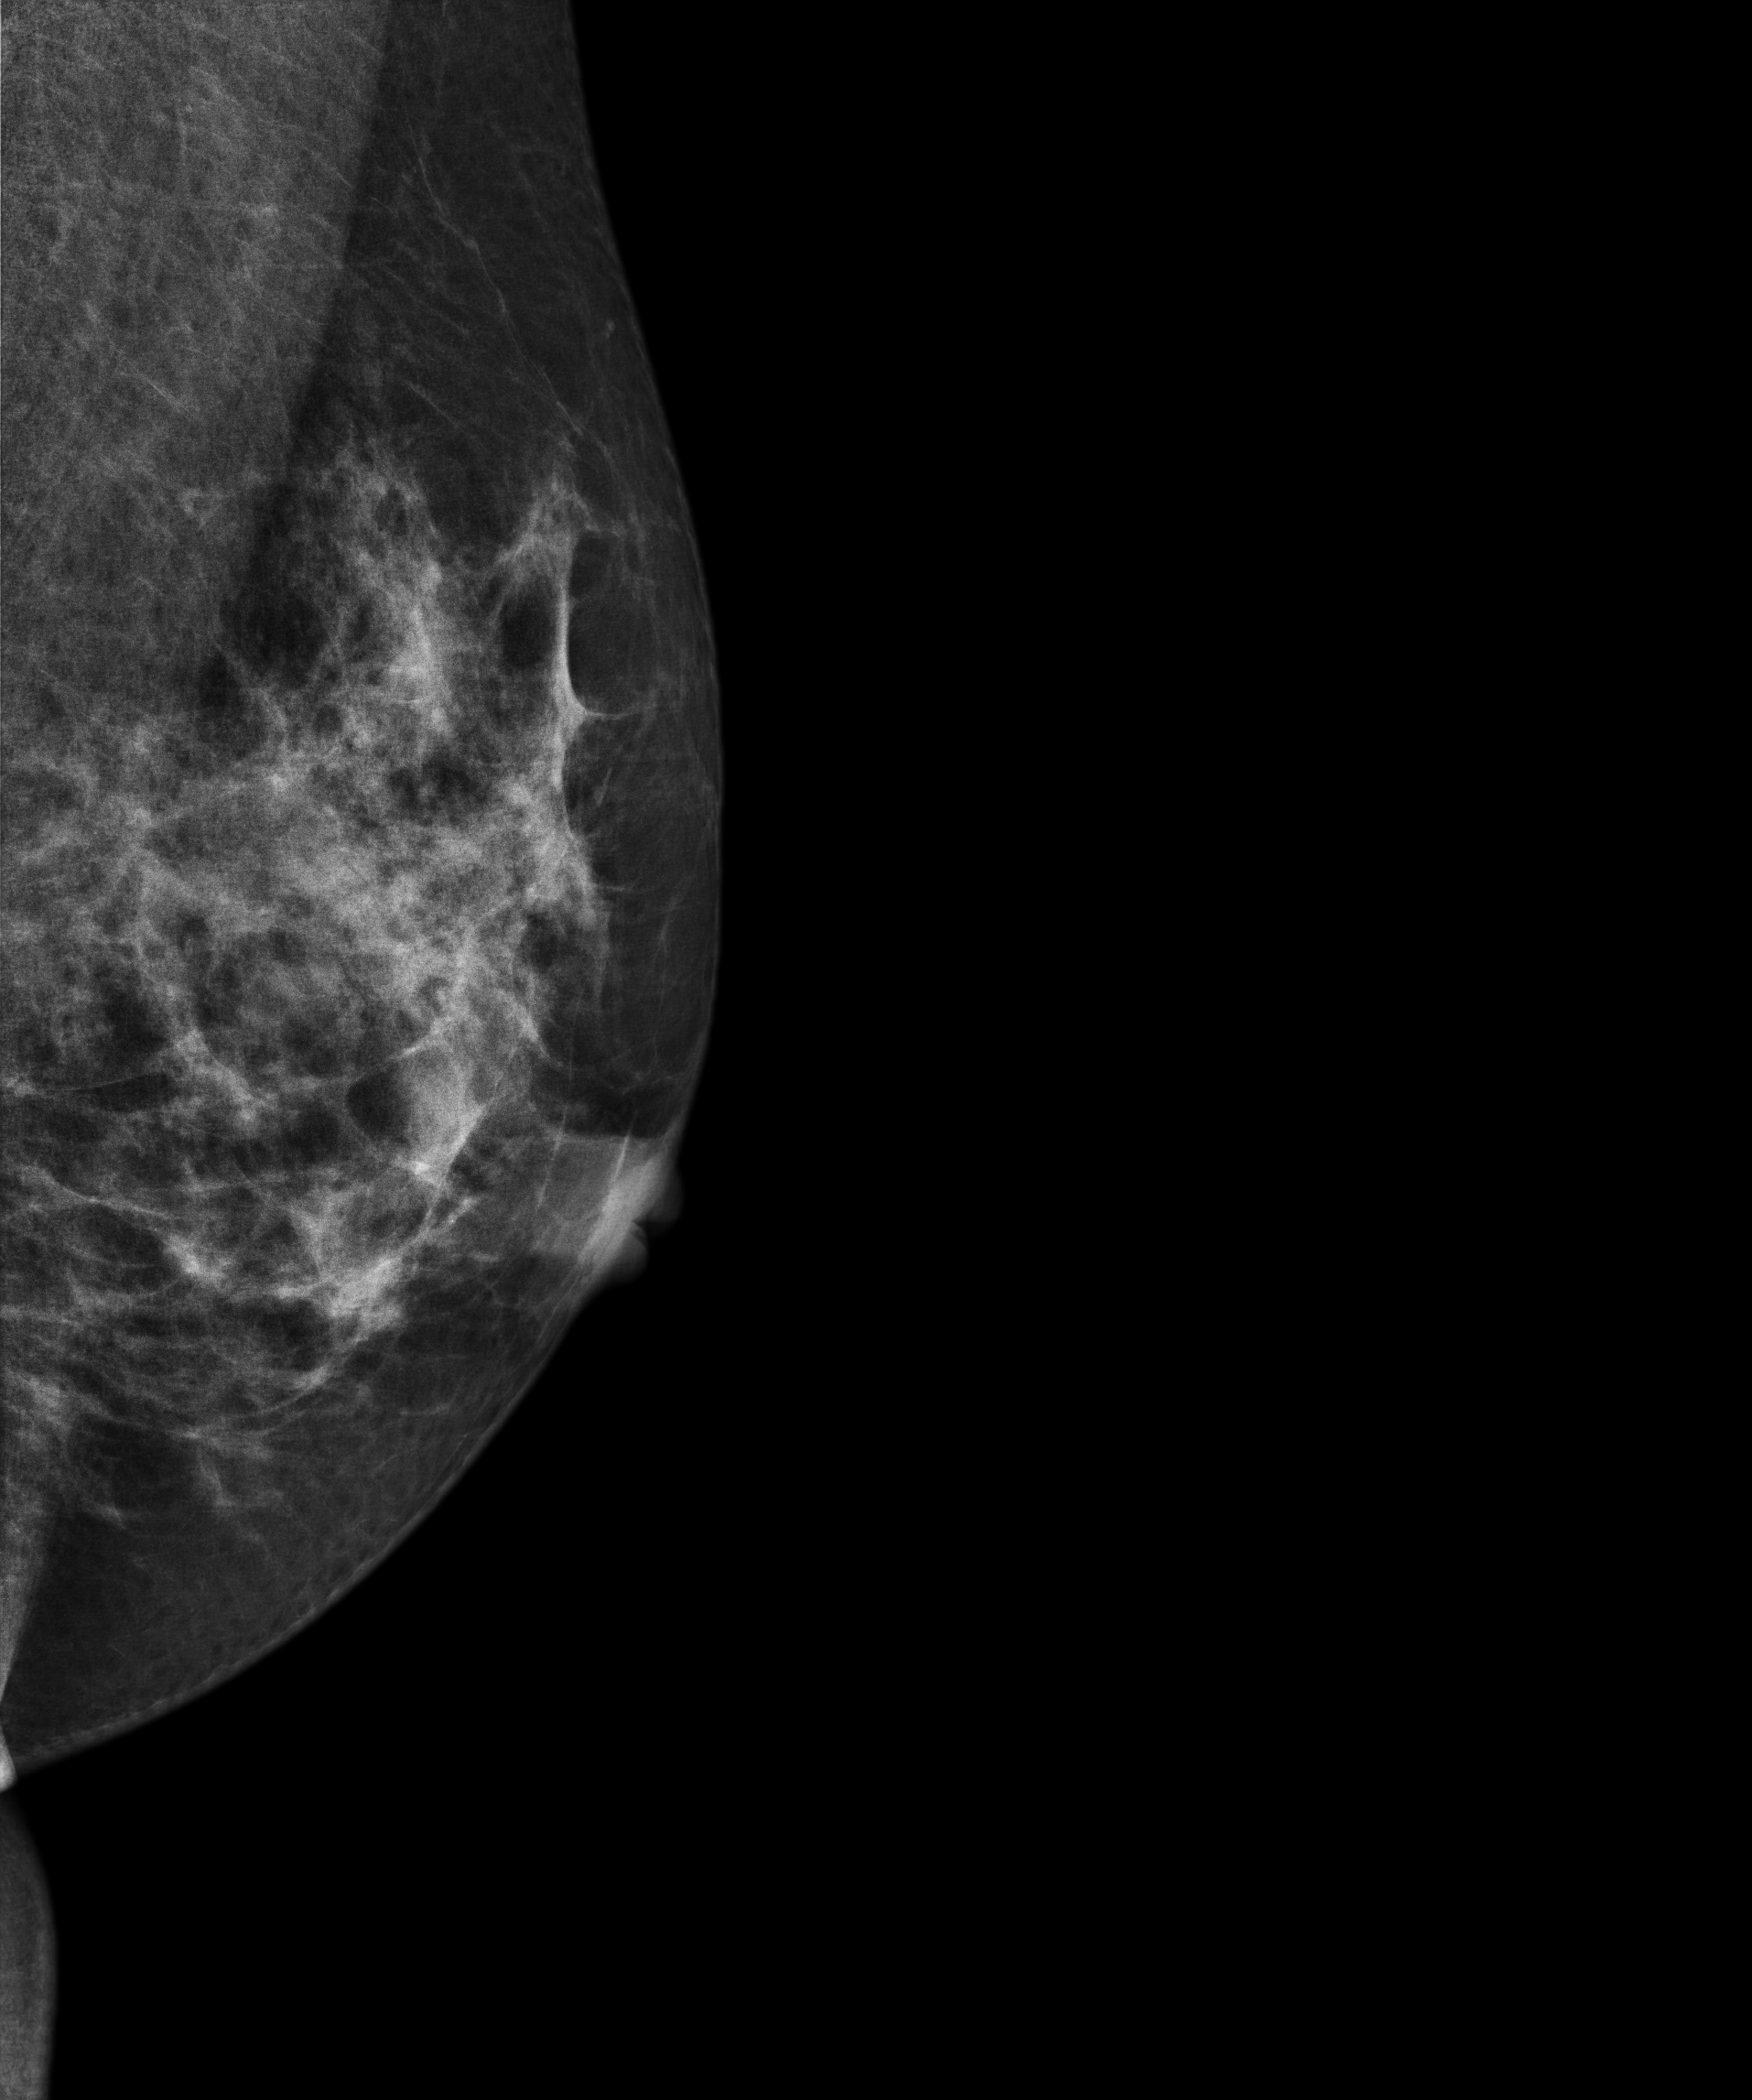
Mammogram — left MLO. Patient age 30.
Contralateral breast — no documented abnormality on this side.